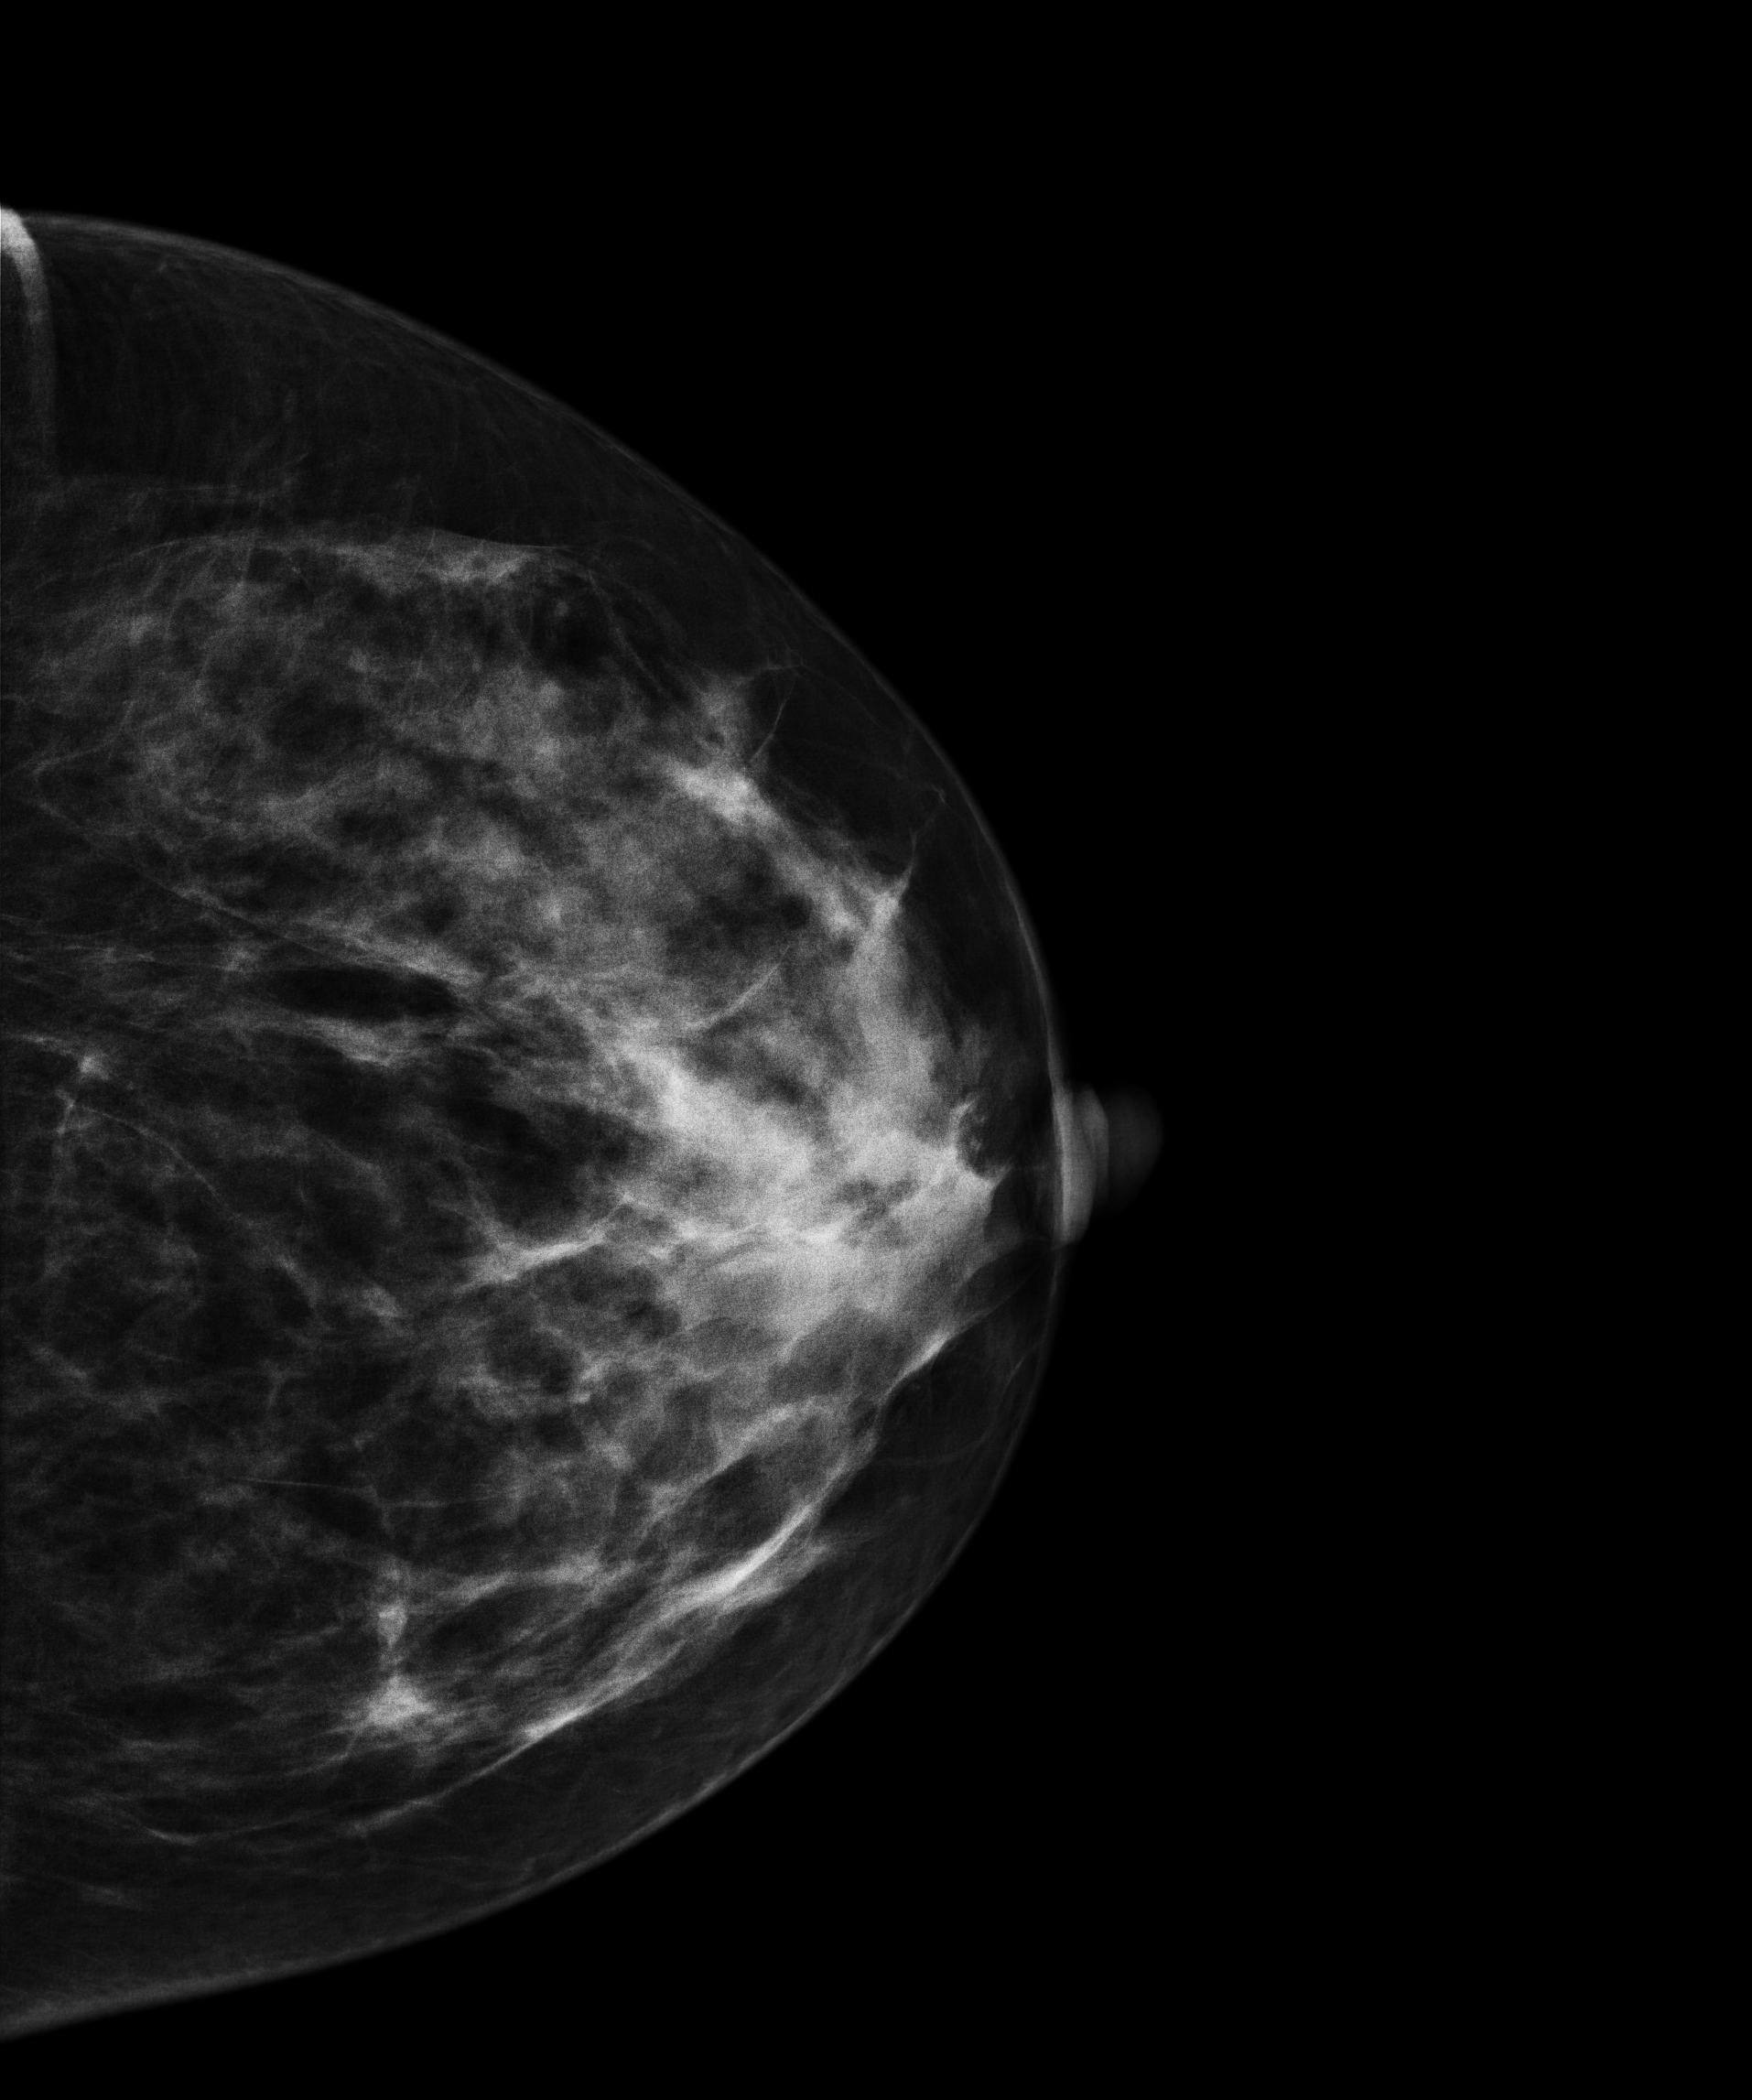
Mammogram — left CC. 42 y/o patient.
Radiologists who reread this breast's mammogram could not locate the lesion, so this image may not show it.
This breast has a mass, biopsy-confirmed benign.